Left-breast mammogram, CC. Patient age 57.
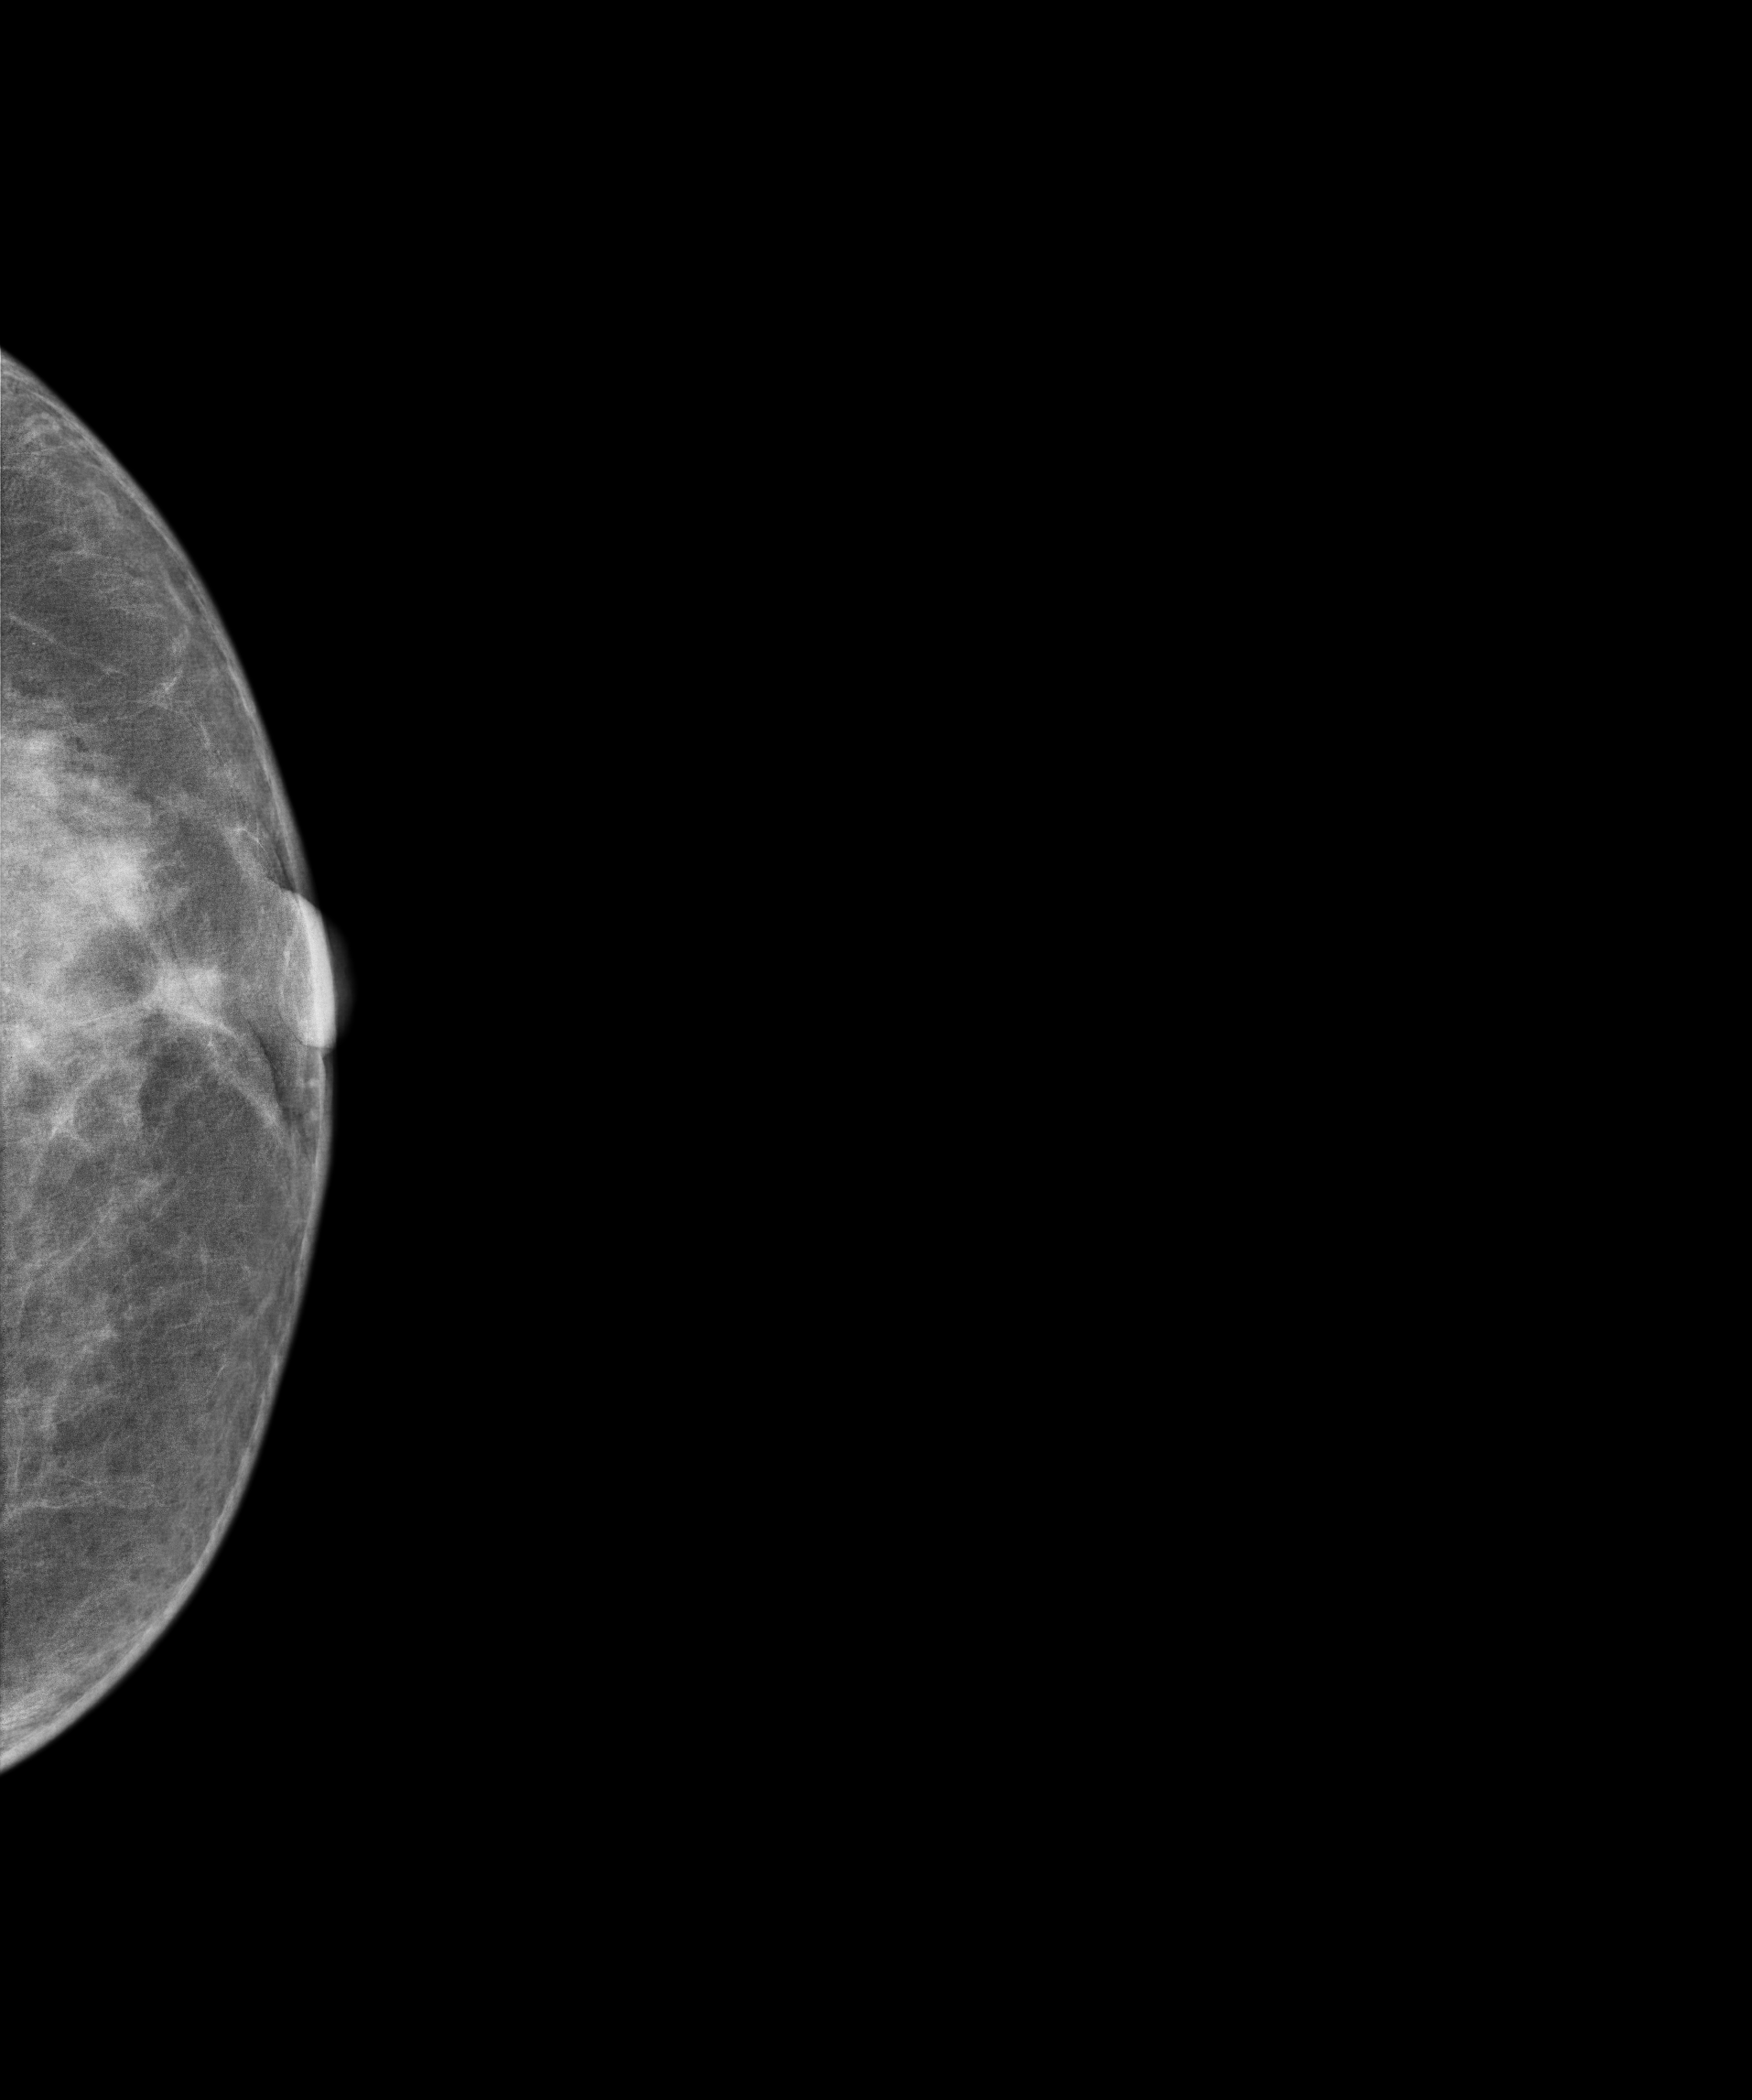
This breast has a mass, pathology-confirmed malignant.